Cranio-caudal mammogram of the right breast. Patient age 34.
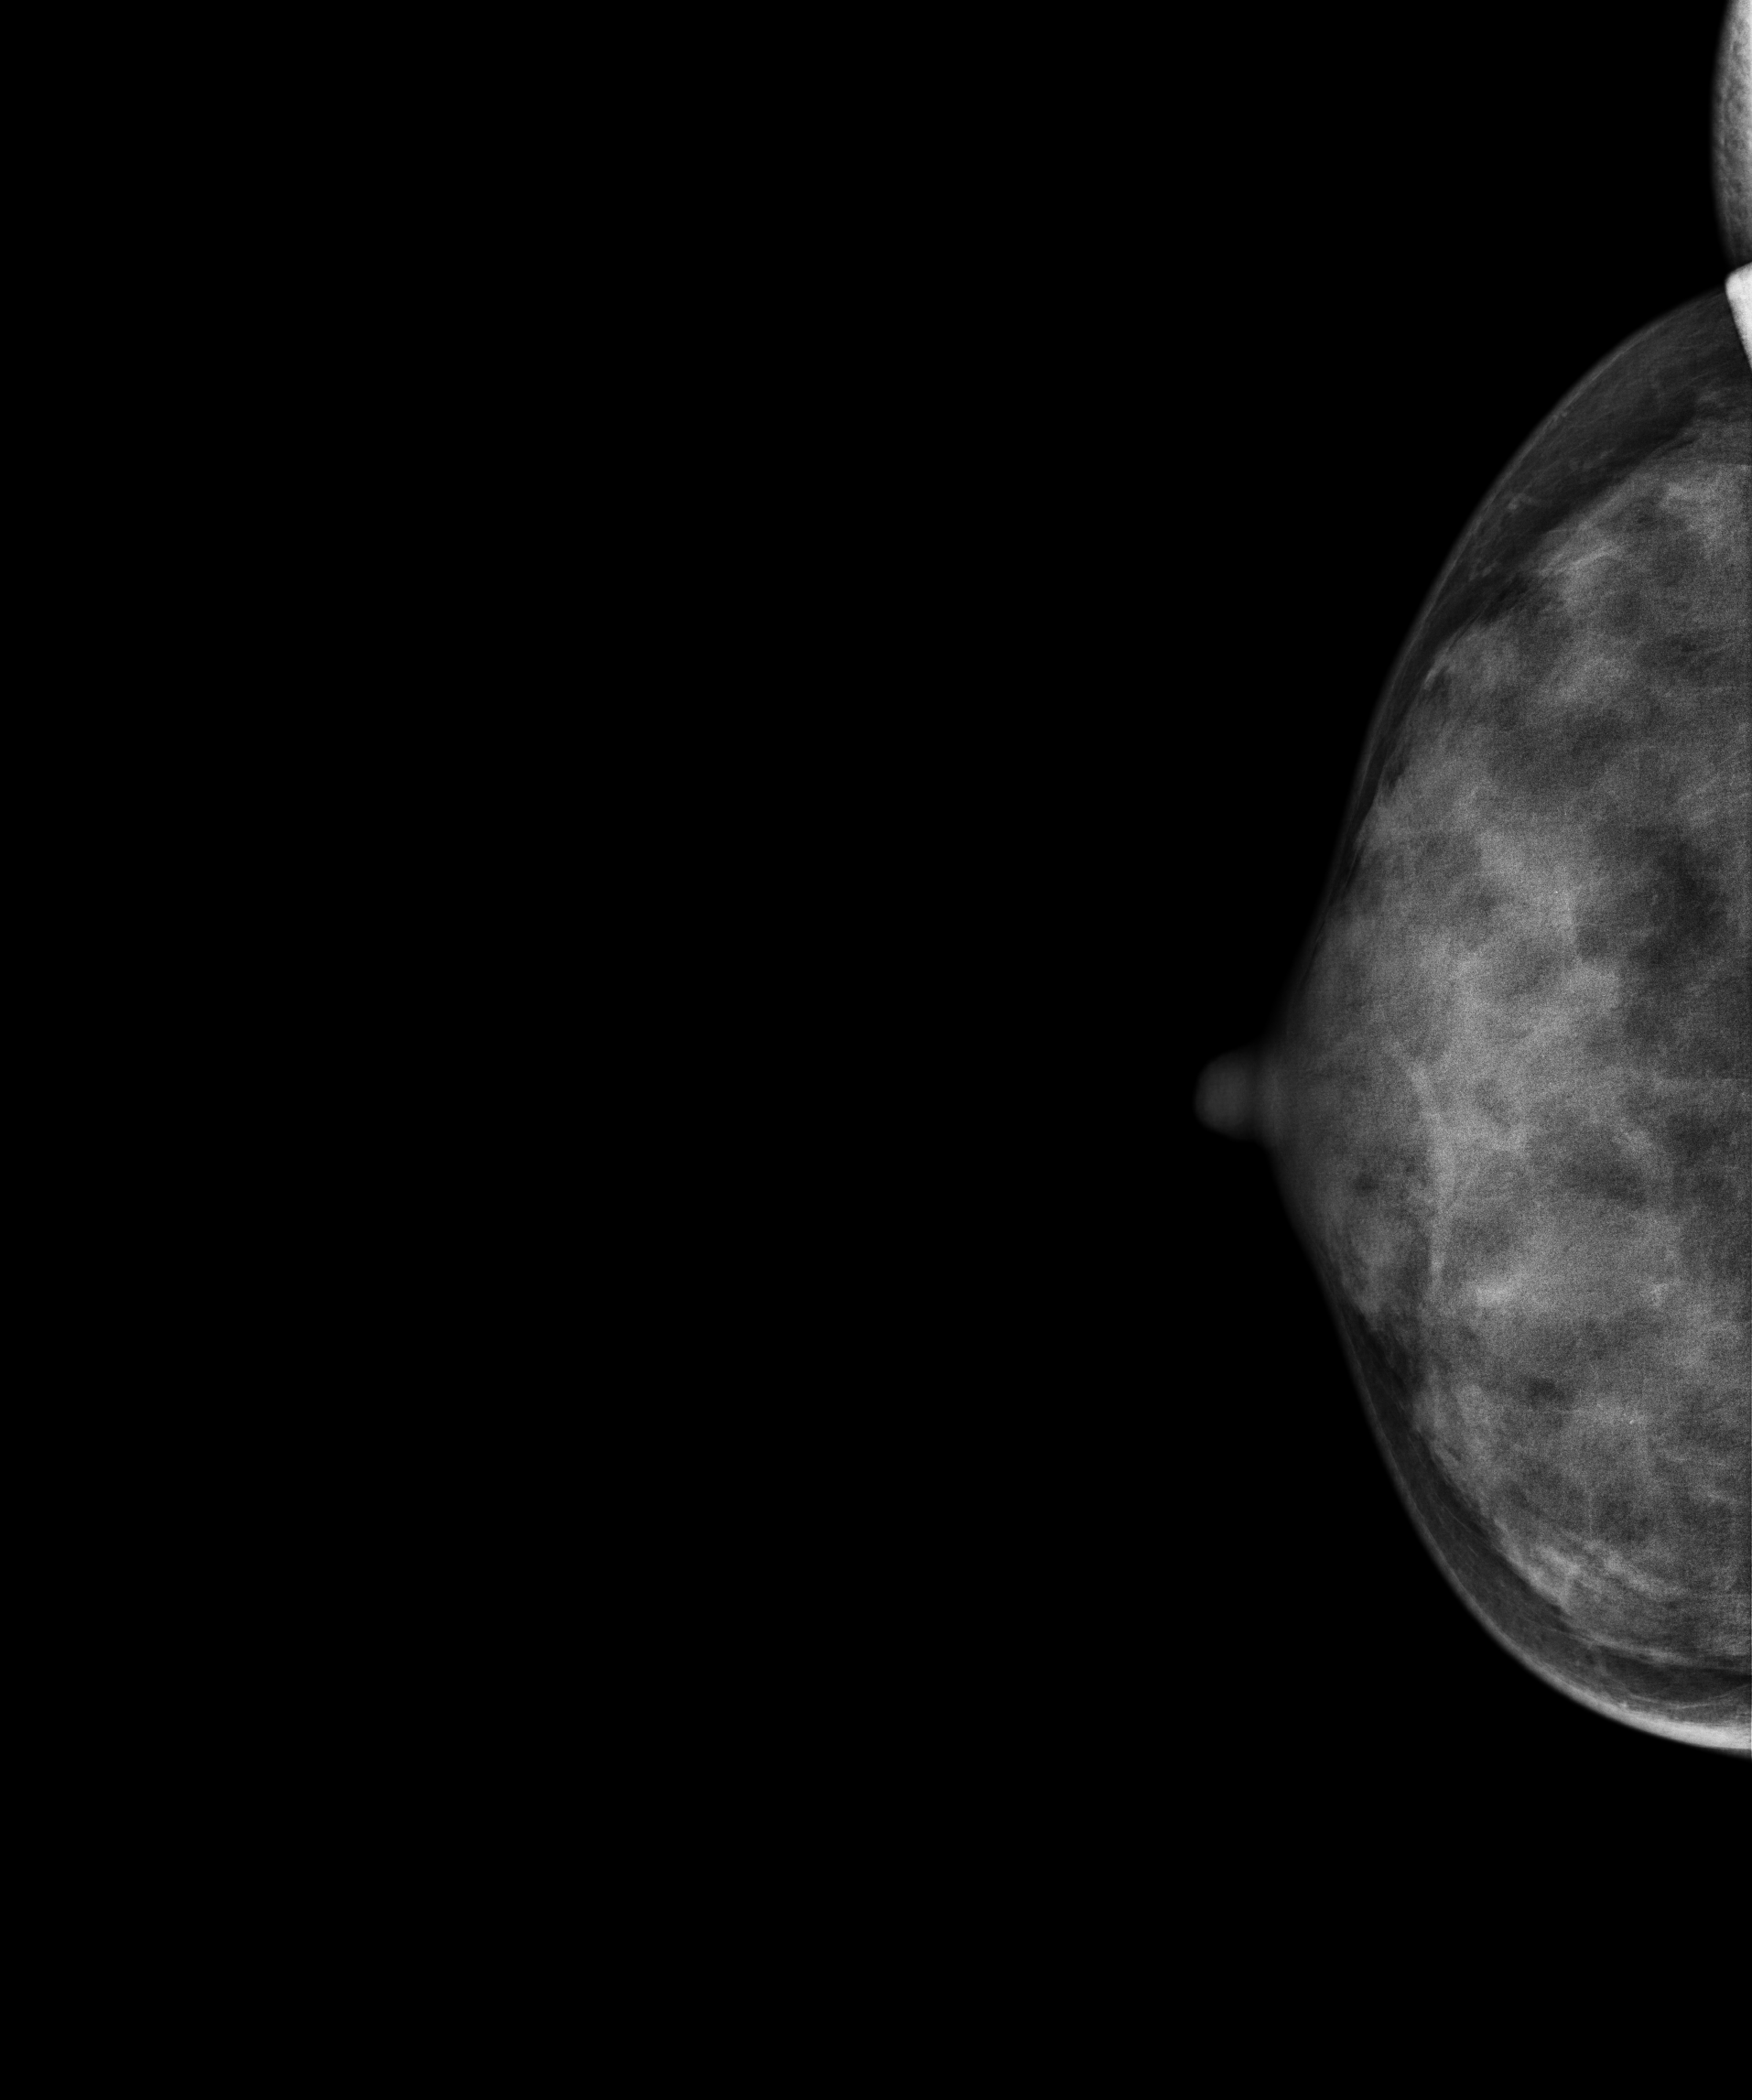
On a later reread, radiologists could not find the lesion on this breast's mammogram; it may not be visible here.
This breast has a mass, pathology-confirmed benign.